Mammogram — right cranio-caudal. Patient age 41.
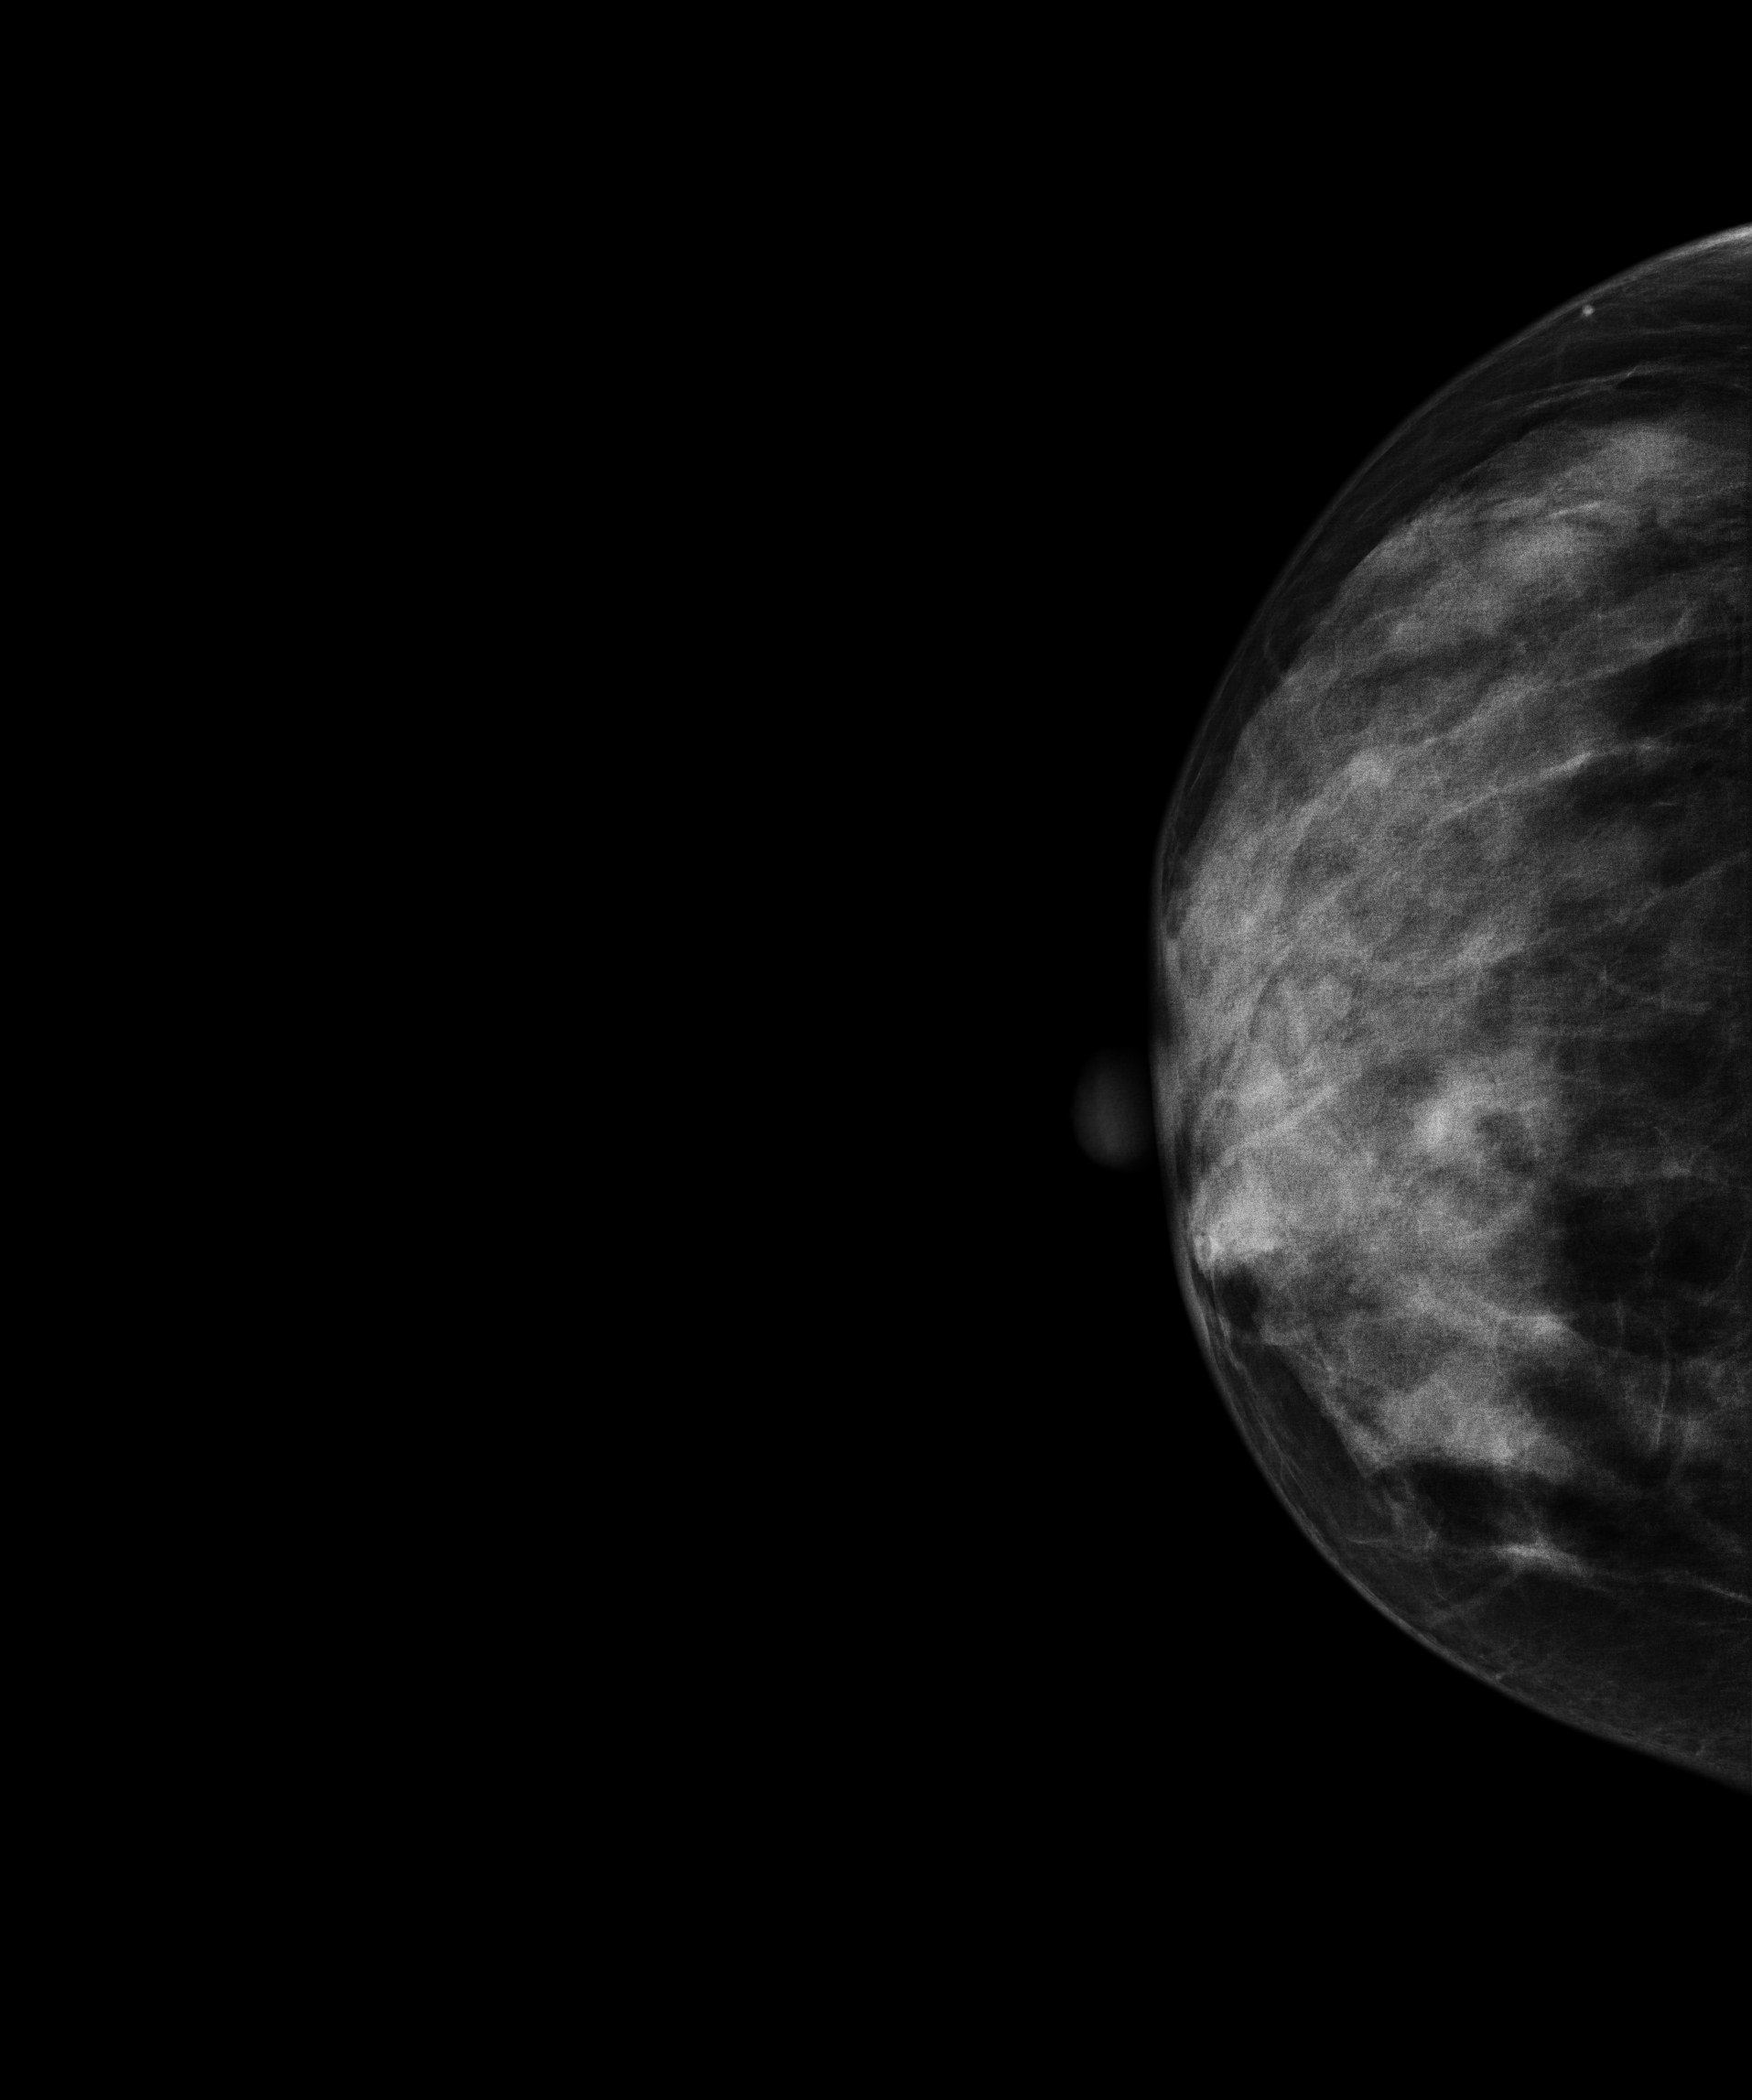
Contralateral breast — no documented abnormality on this side.